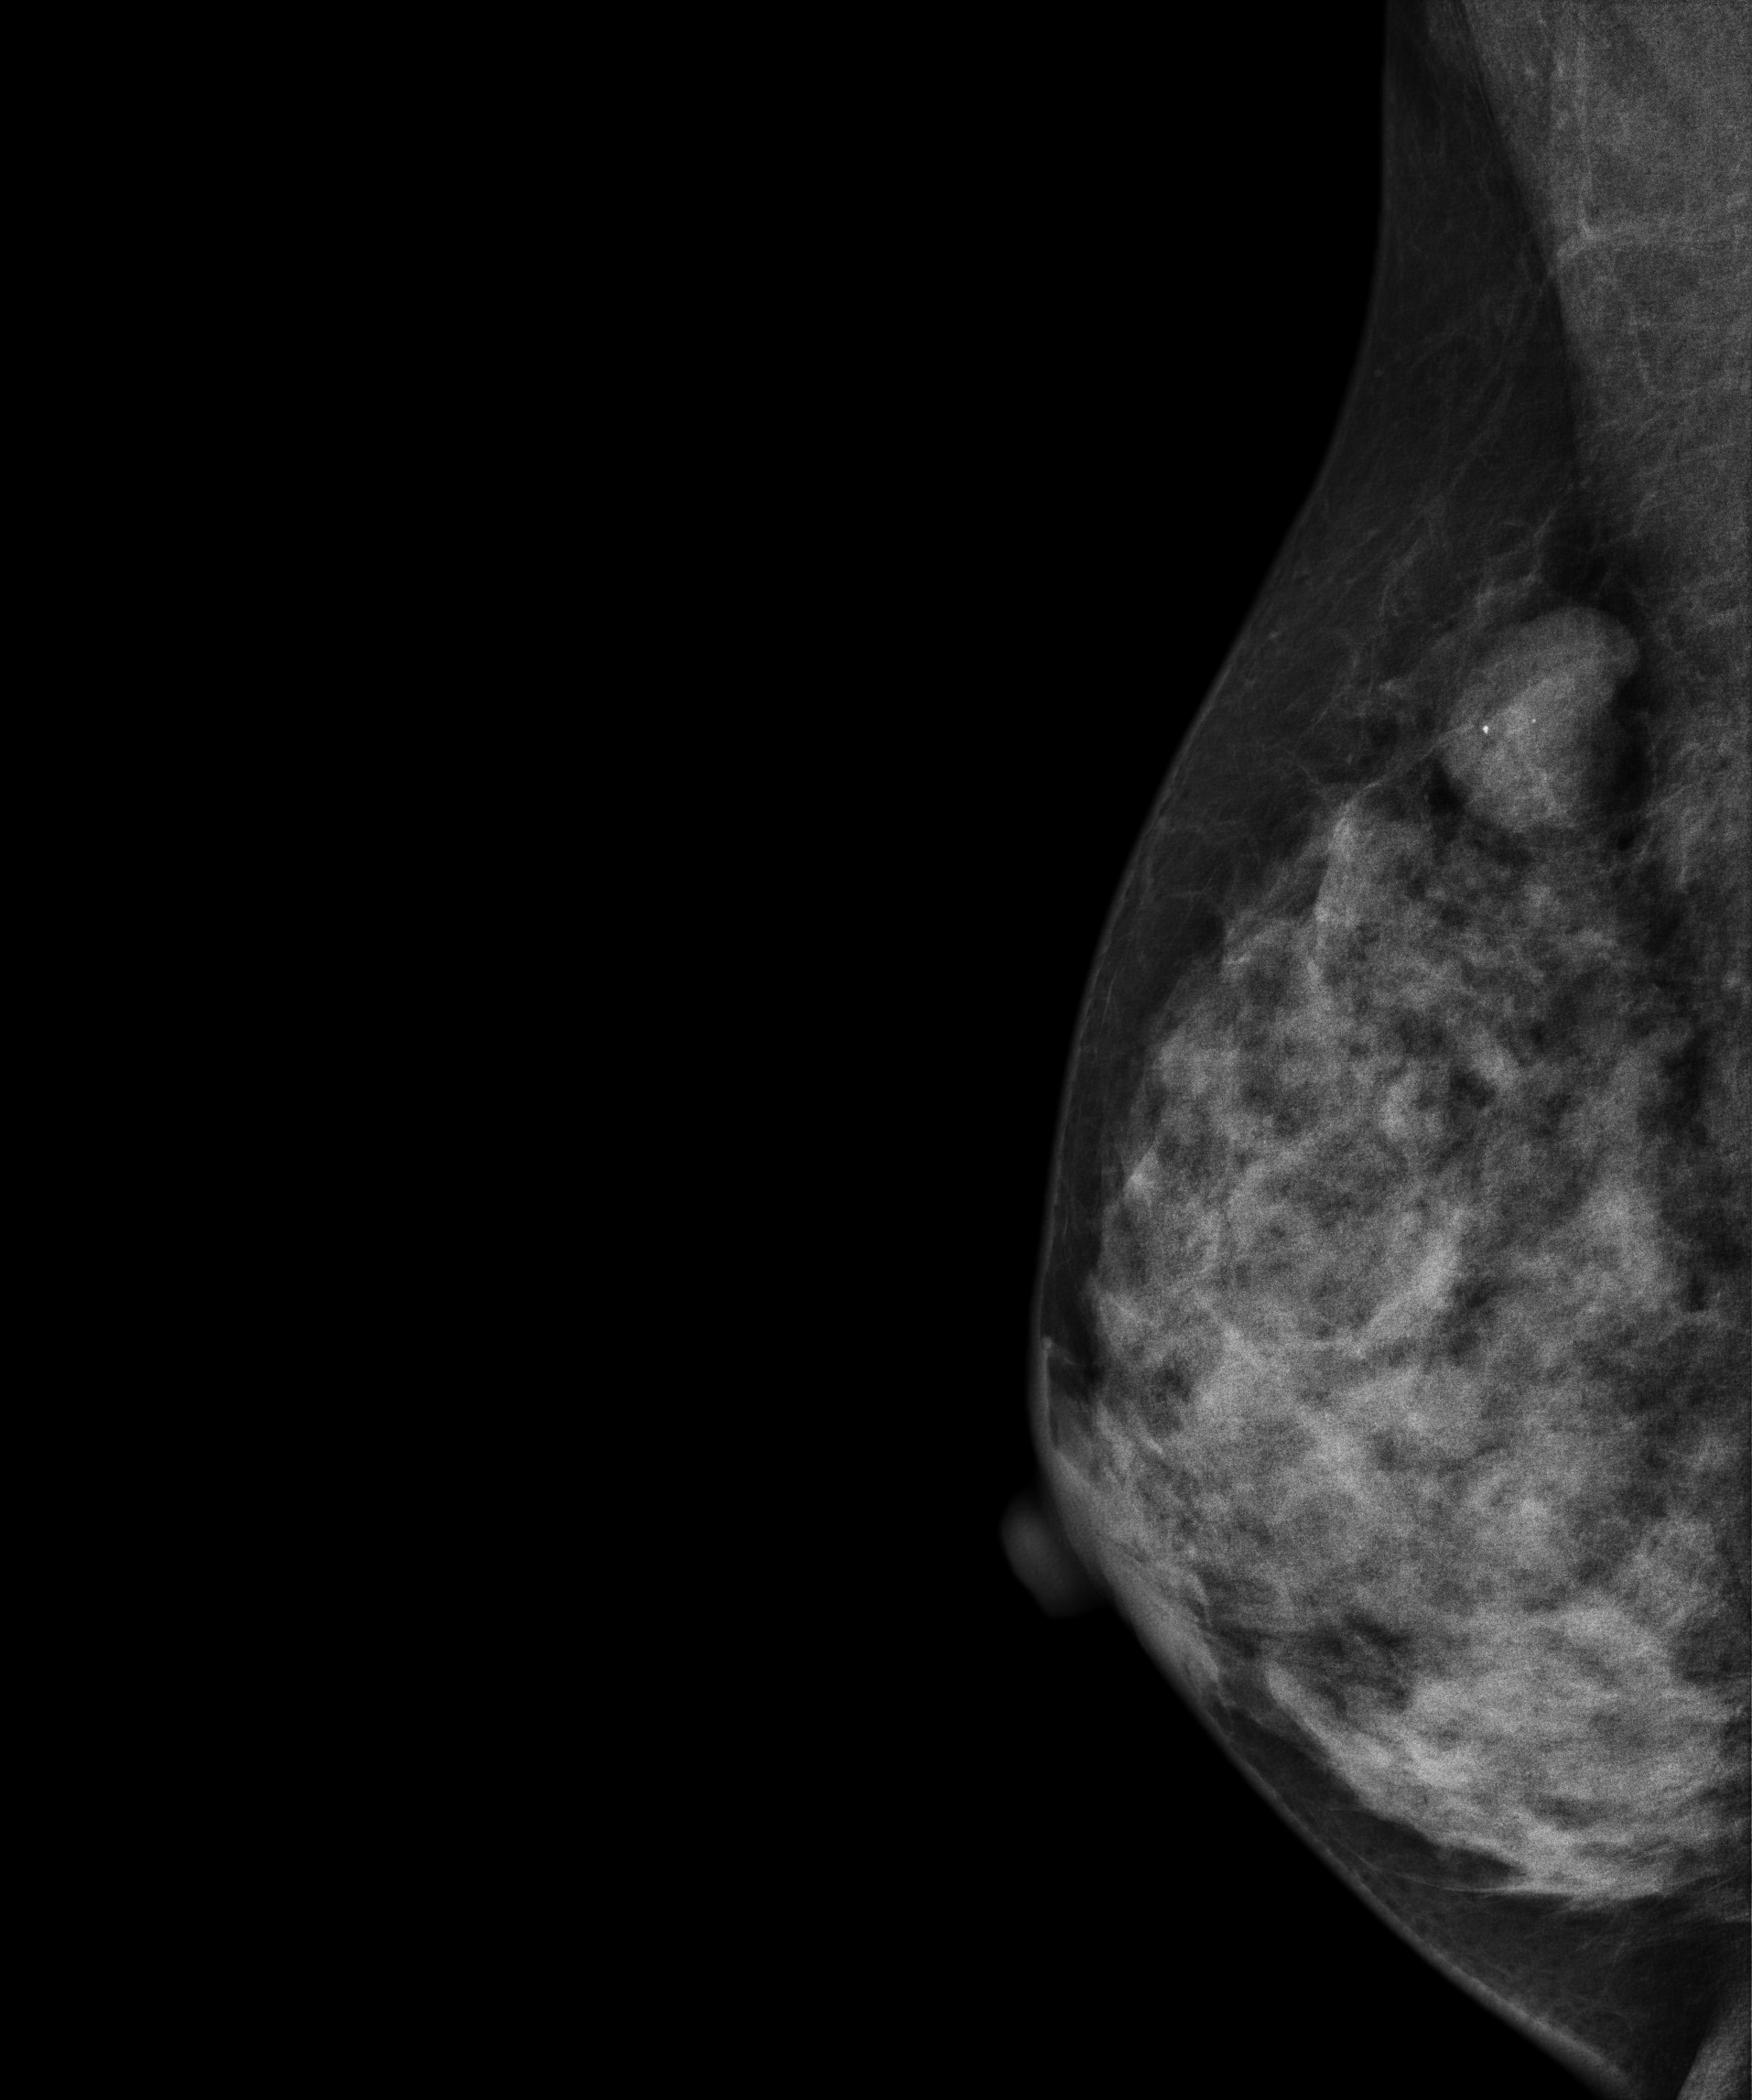
Mammogram, right breast, medio-lateral oblique view. 45 y/o patient.
This breast has a mass and calcifications, biopsy-proven benign.